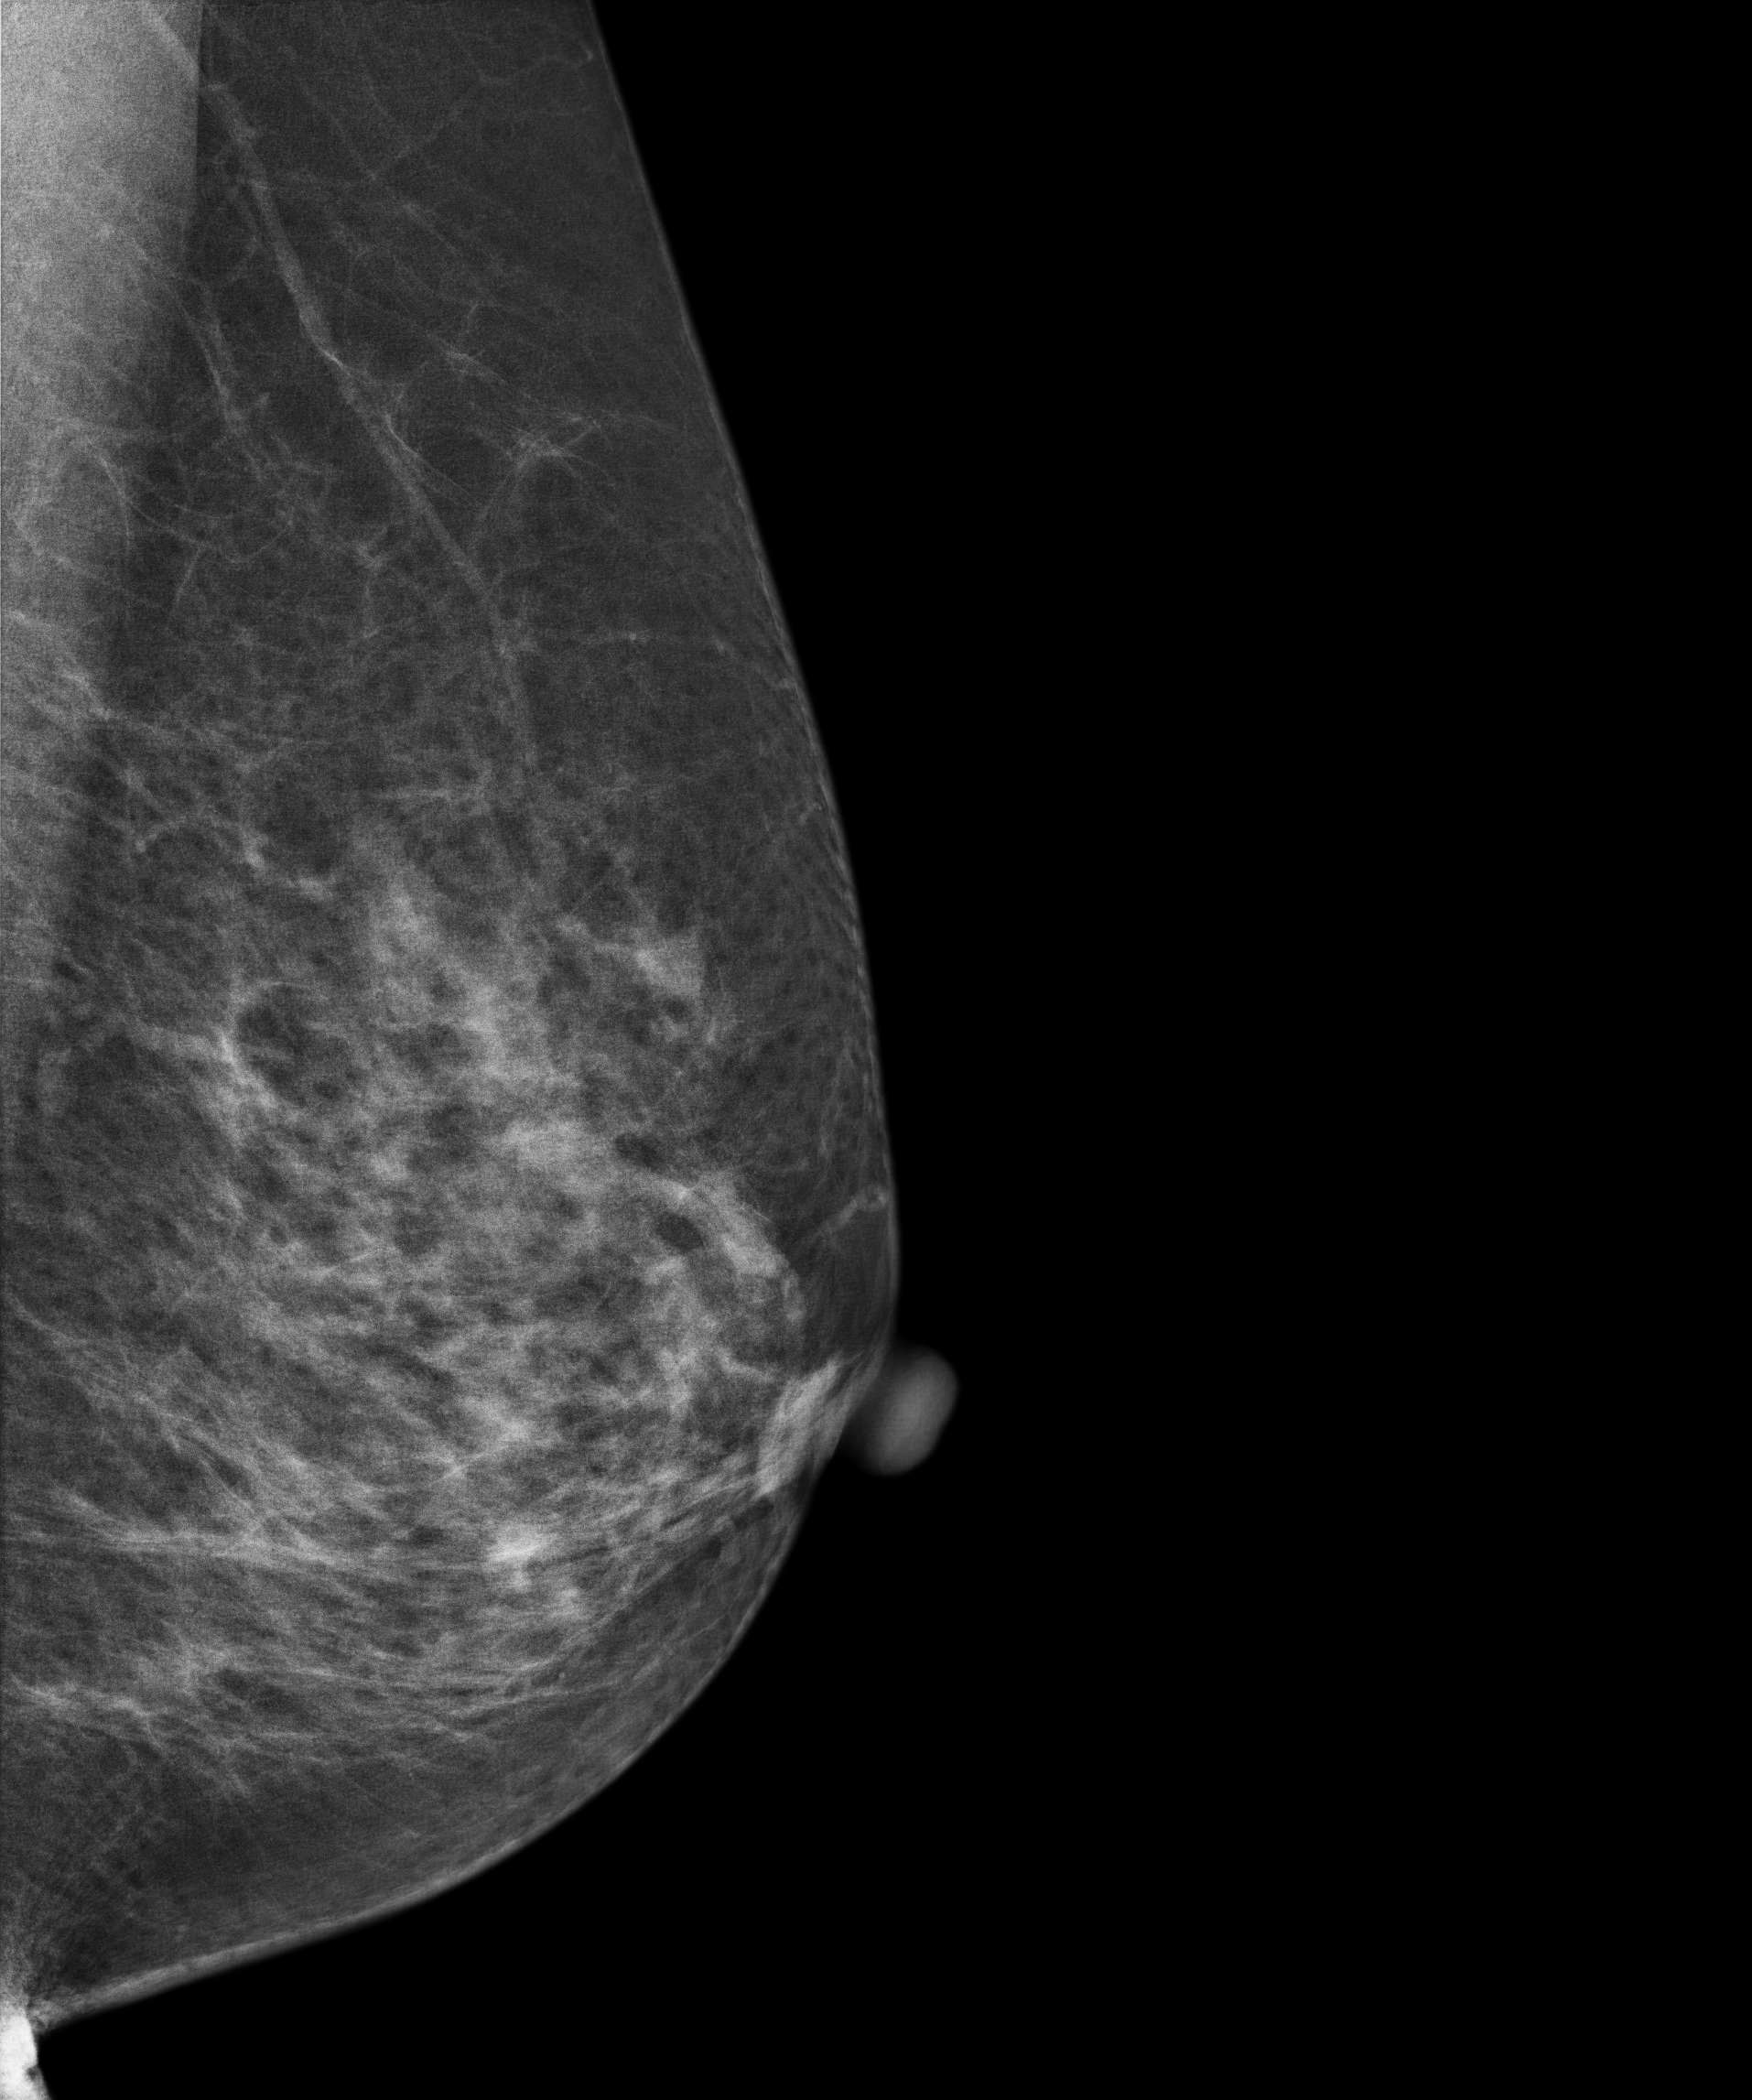
Left-breast mammogram, MLO. Patient age 68.
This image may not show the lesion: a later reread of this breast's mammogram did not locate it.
This breast has a mass, biopsy-proven benign.